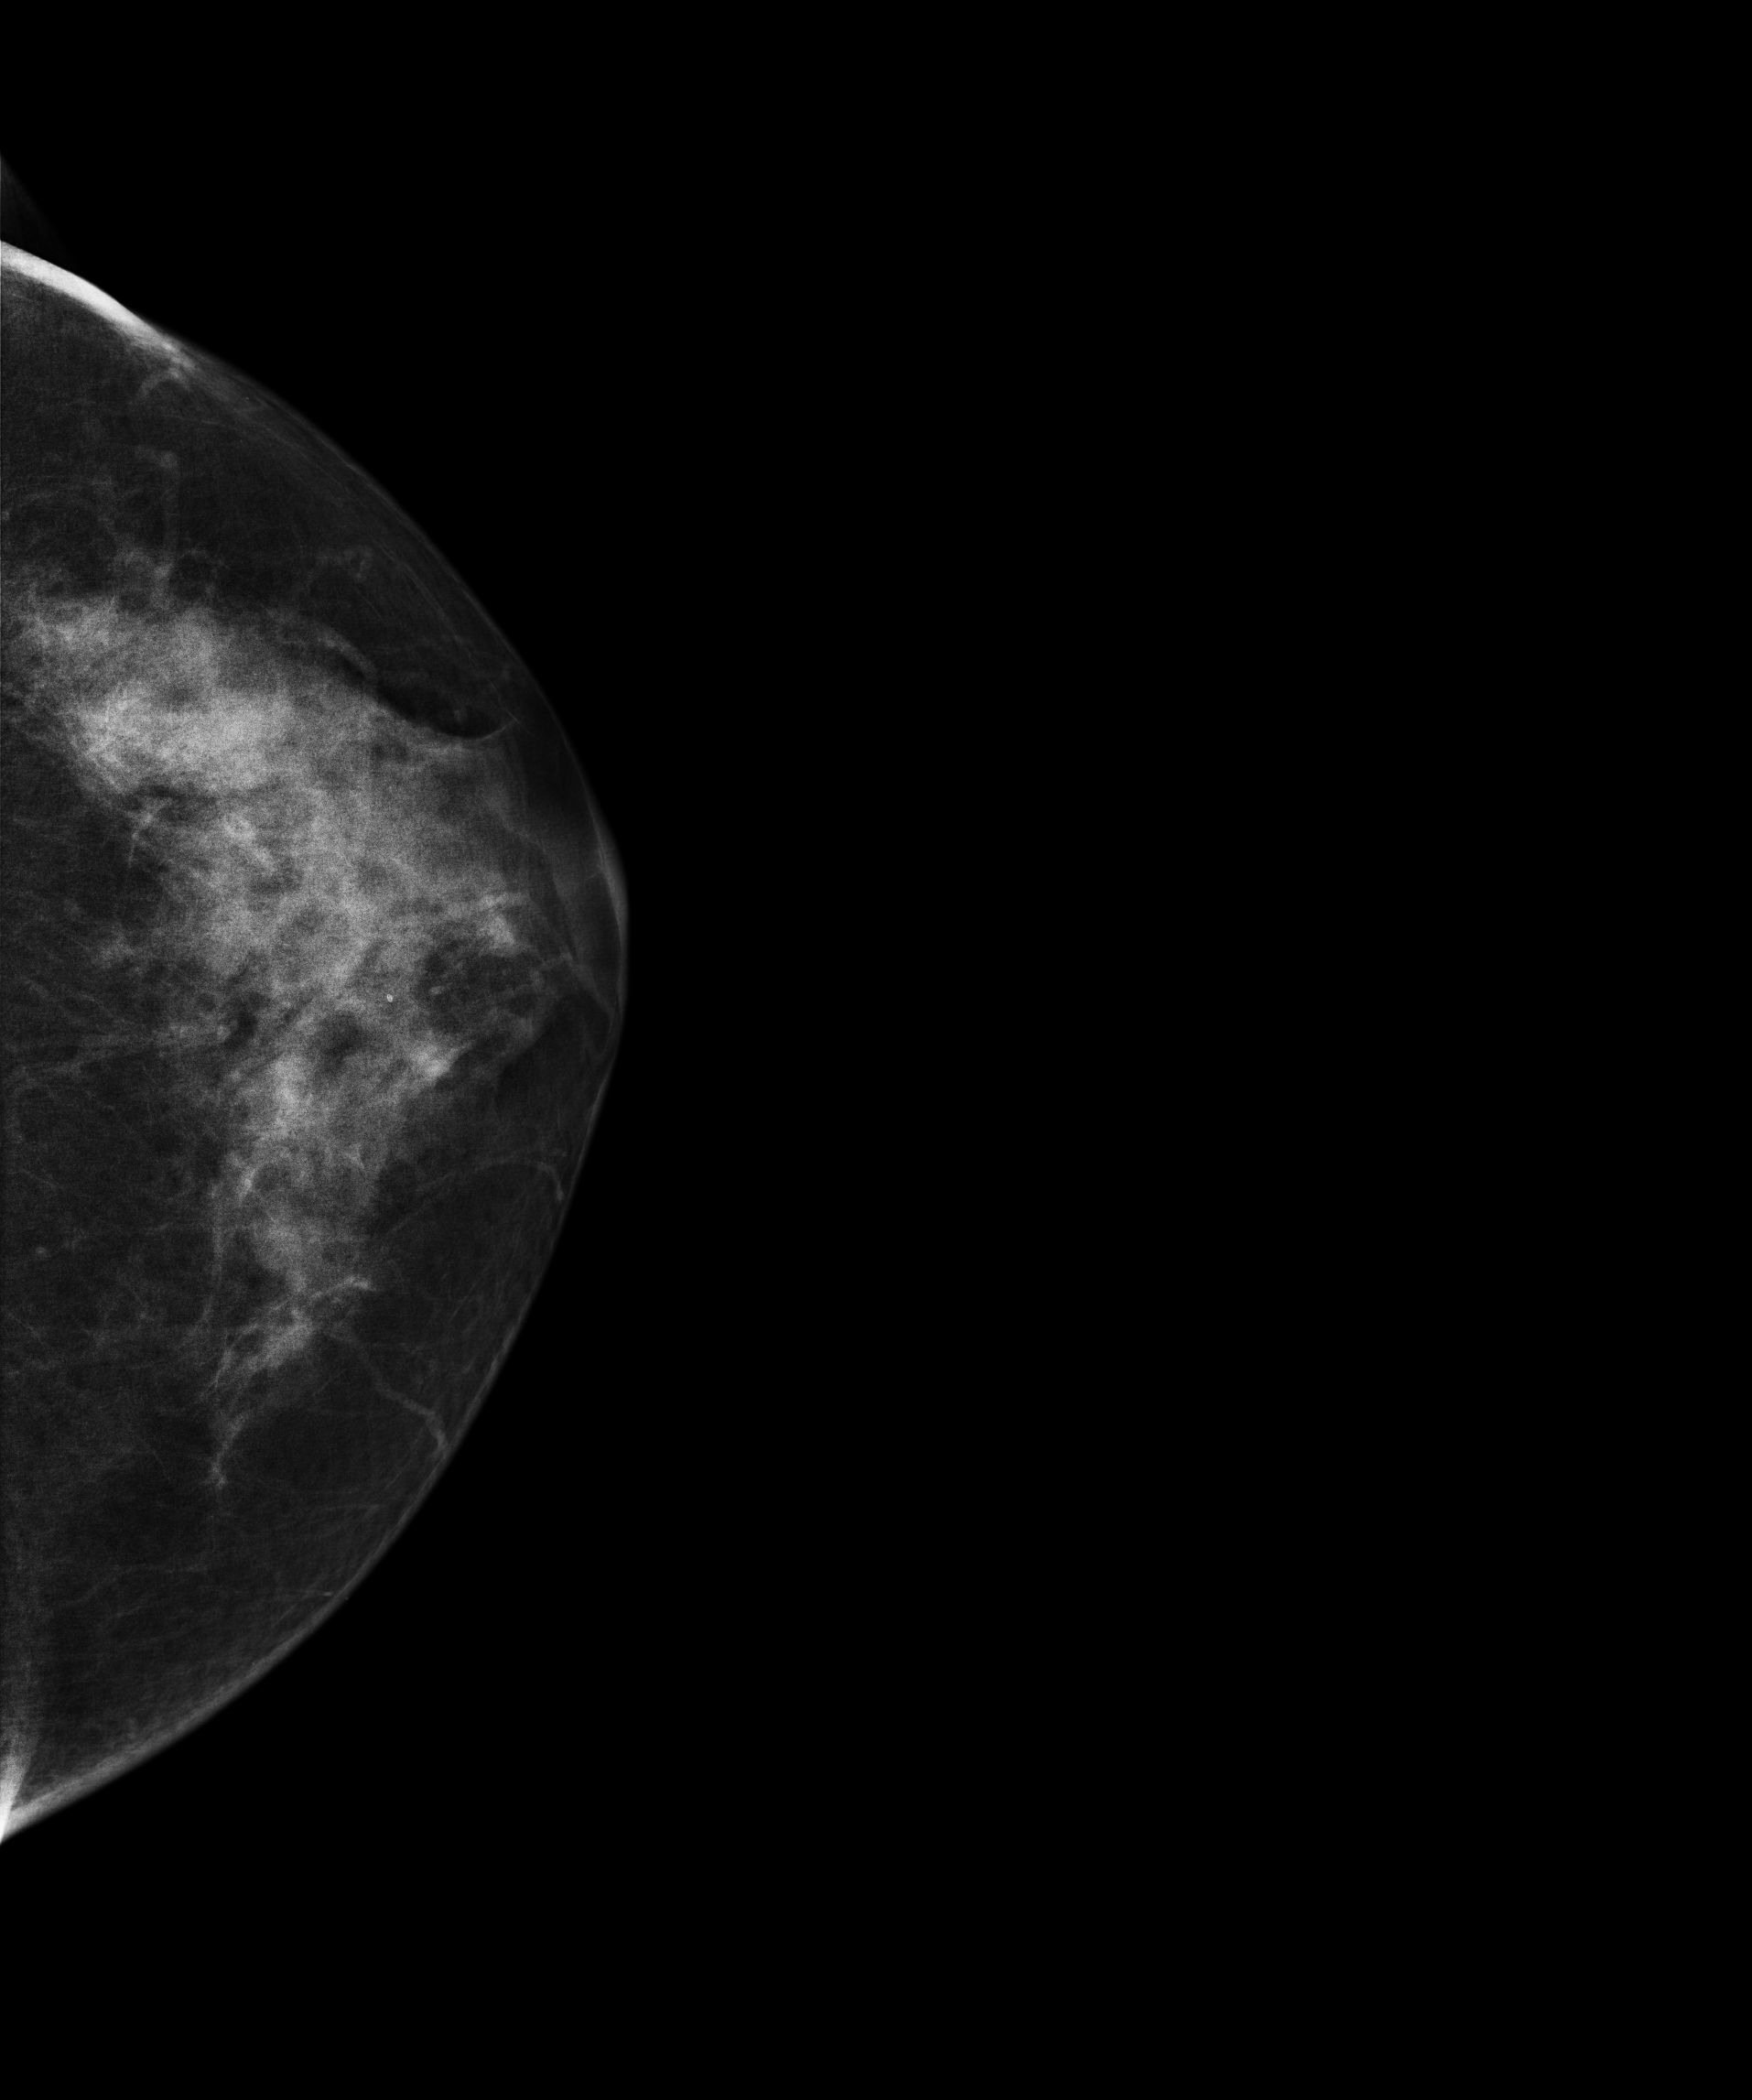
Cranio-caudal mammogram of the left breast. 71 y/o patient.
Contralateral breast — no documented abnormality on this side.